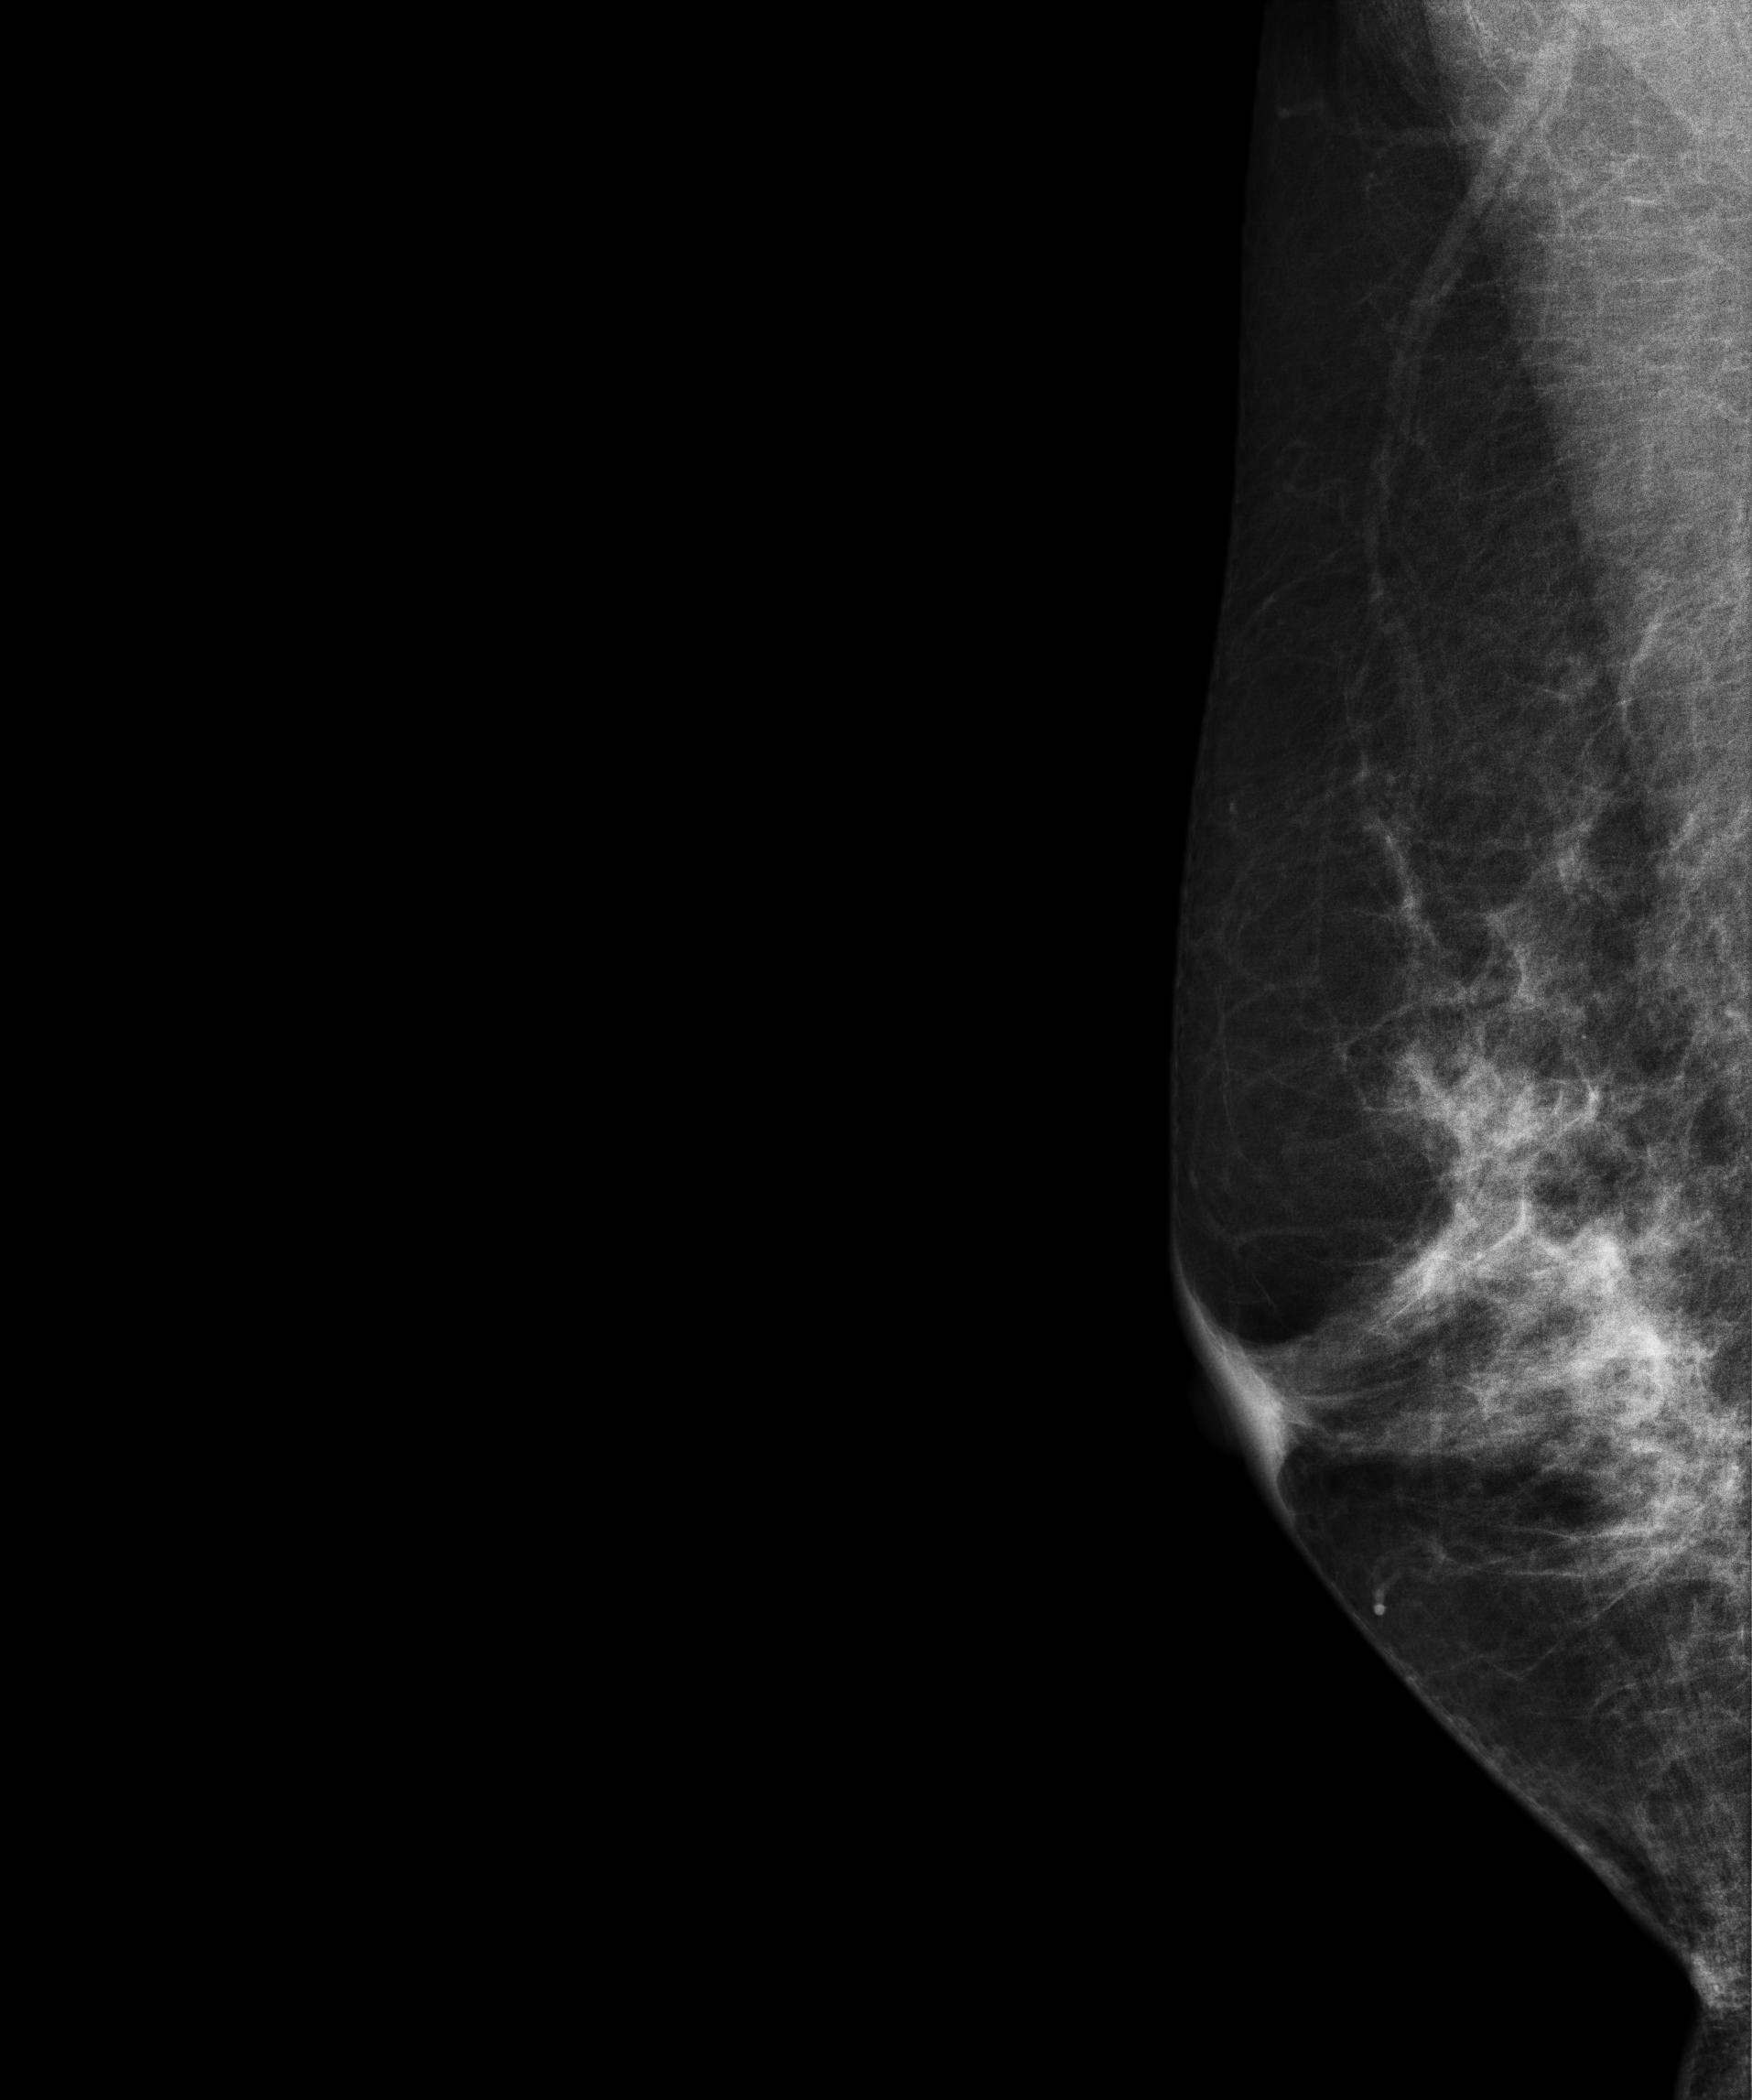
Mammogram — right medio-lateral oblique. Patient age 56.
Contralateral breast — no documented abnormality on this side.